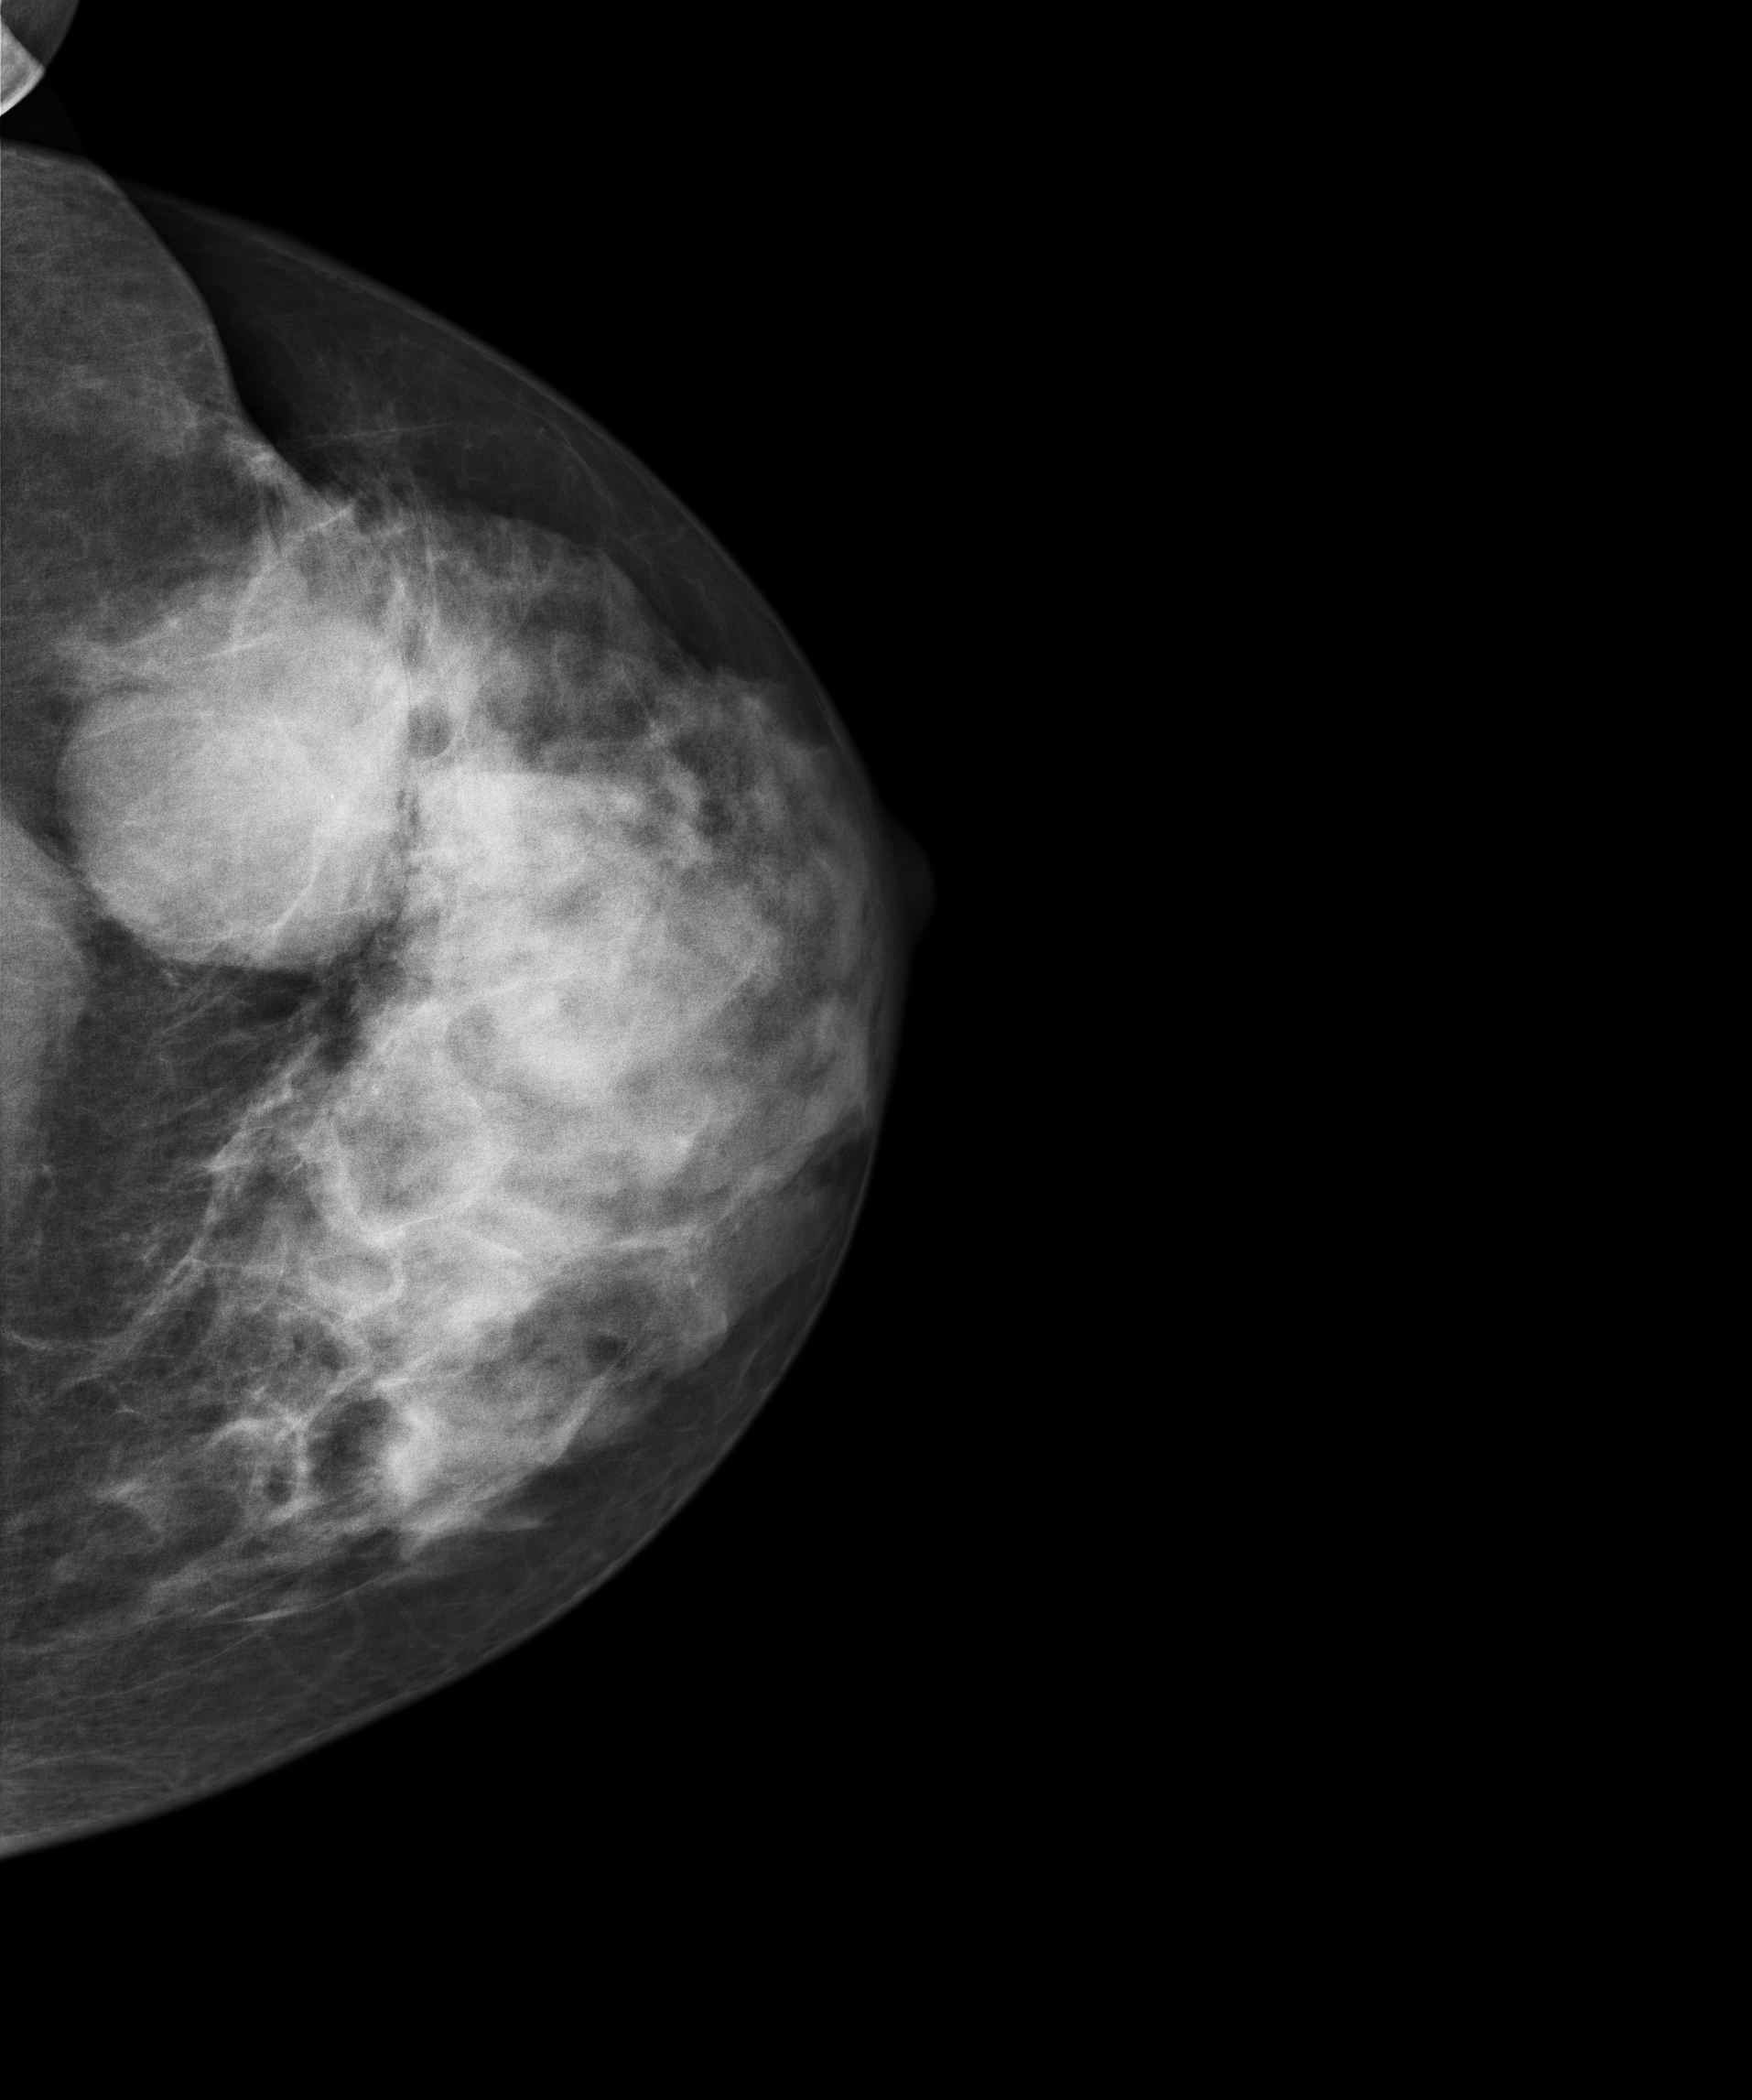
Digital mammography. Left breast, cranio-caudal projection. Patient age 56.
This breast has a mass, biopsy-proven malignant.